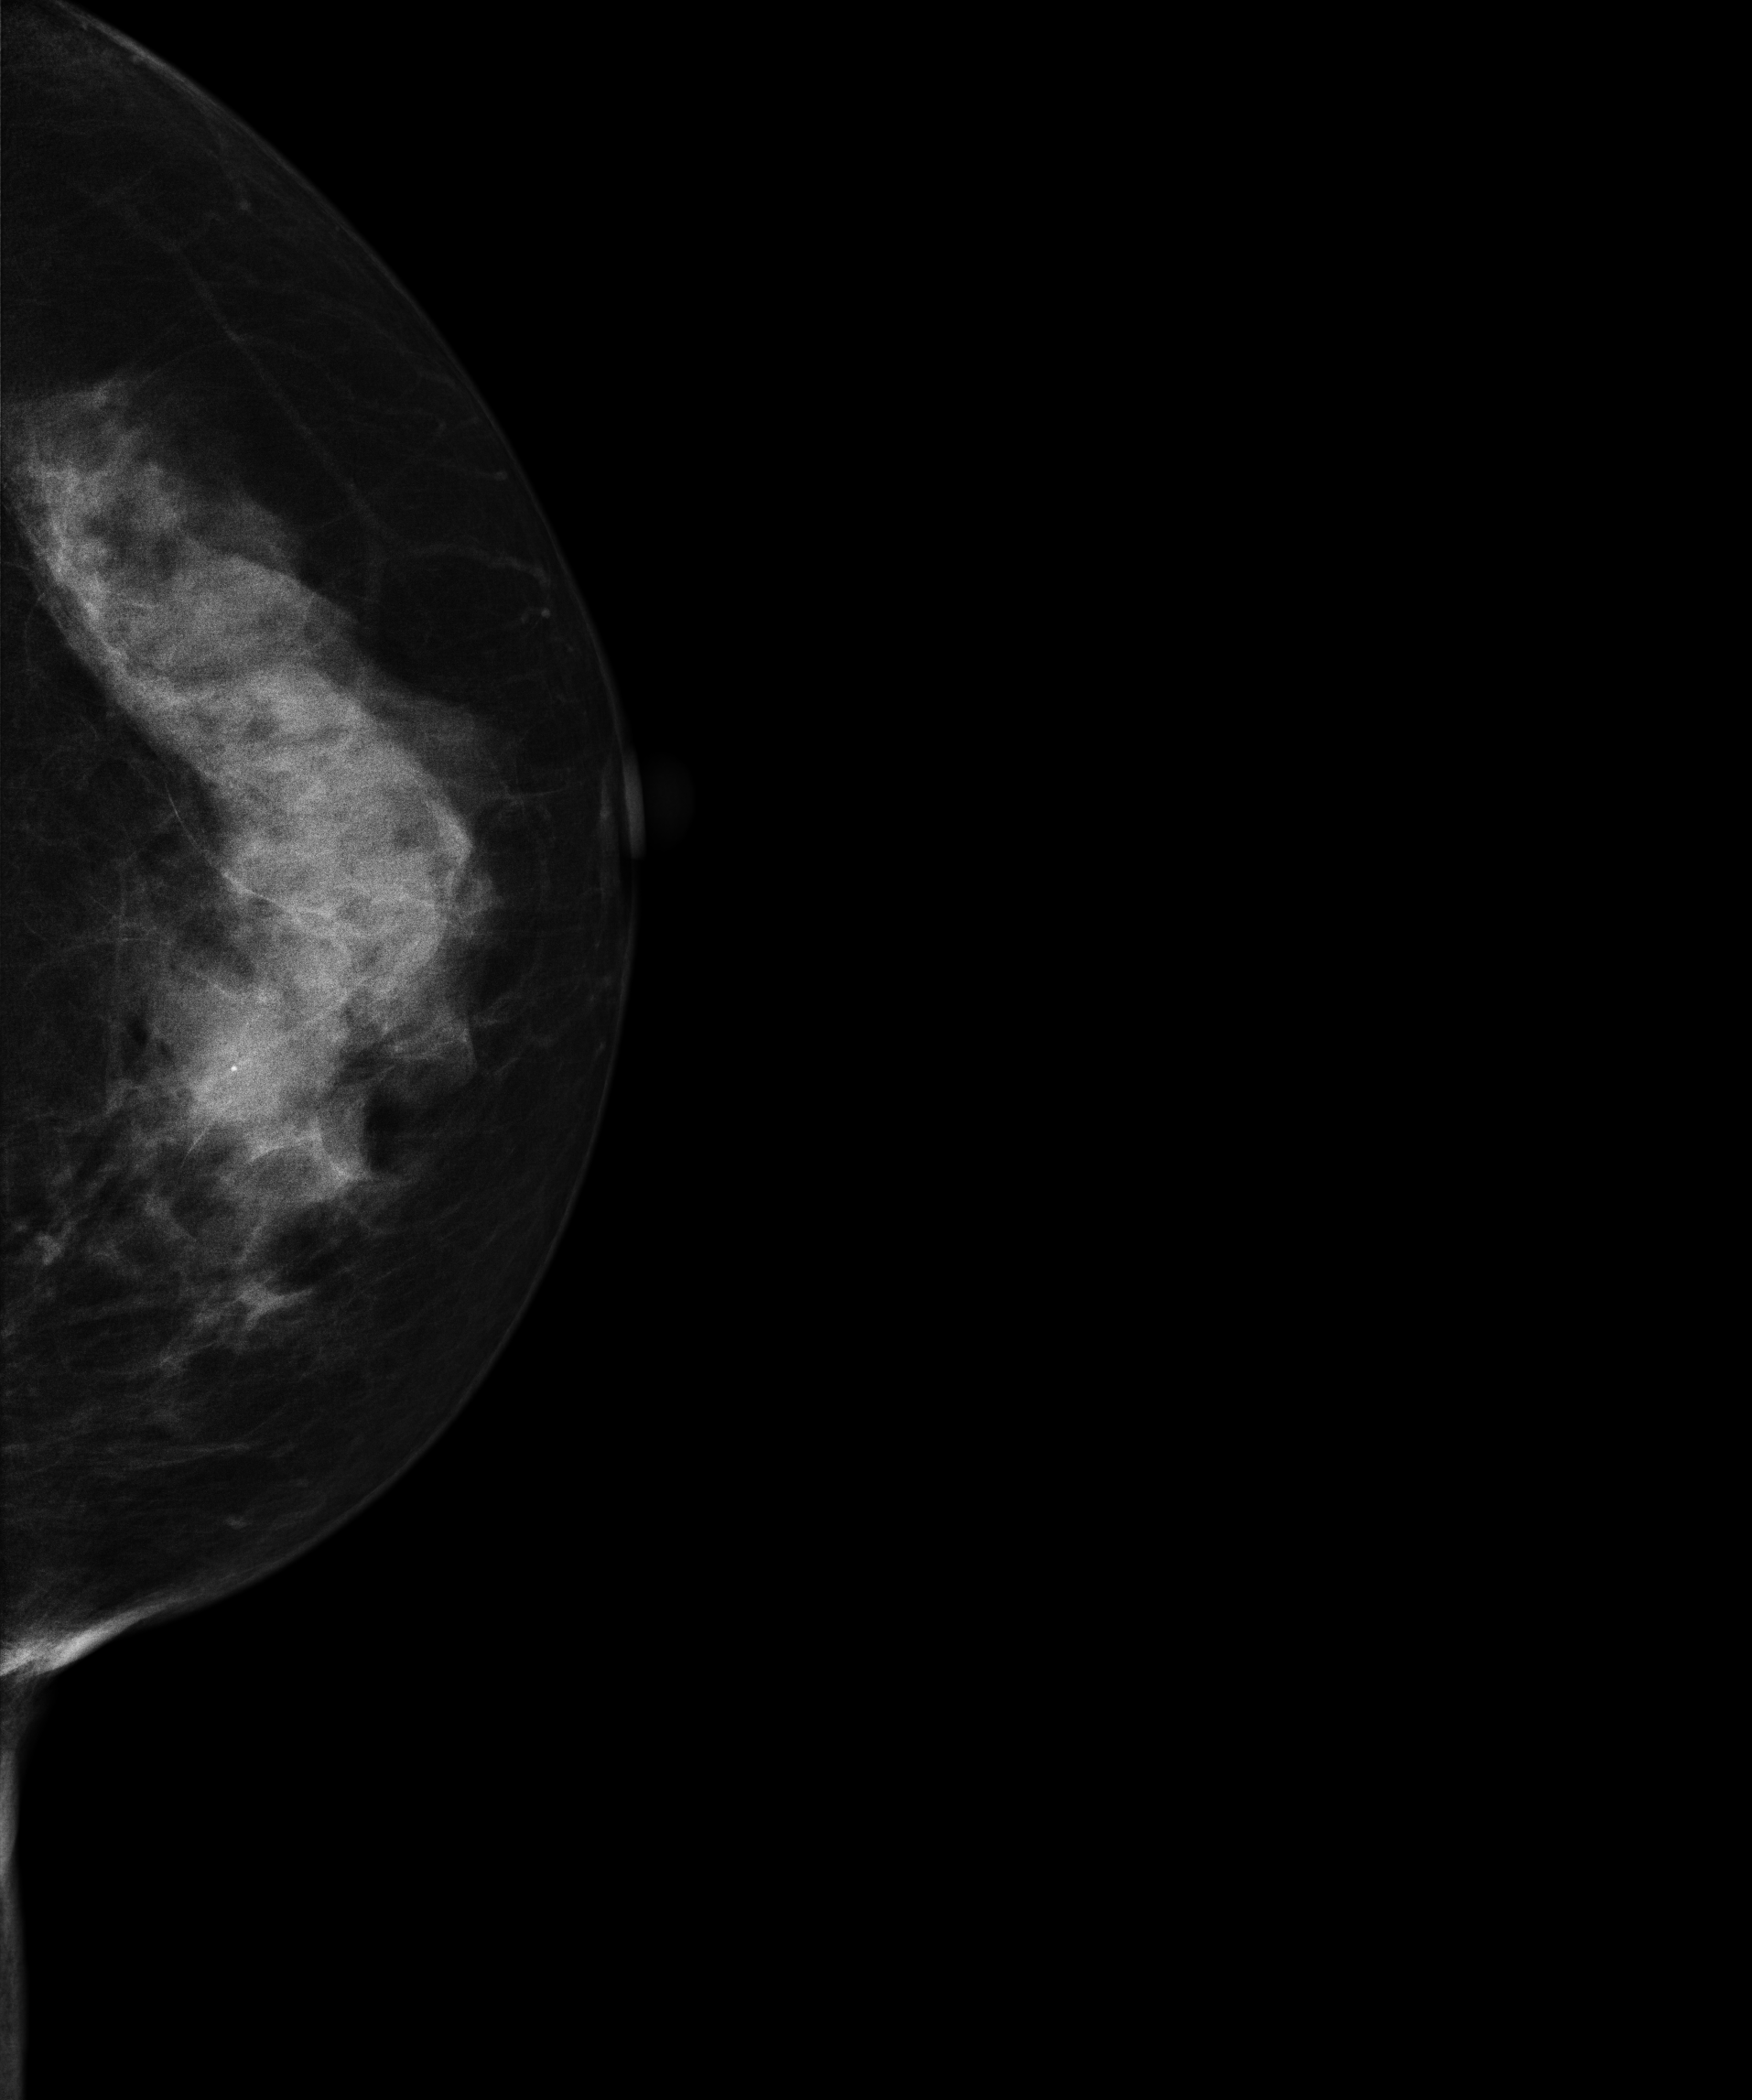
Mammogram, left breast, CC view. 61 y/o patient.
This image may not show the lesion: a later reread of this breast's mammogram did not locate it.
This breast has a mass and calcifications, pathology-confirmed malignant.